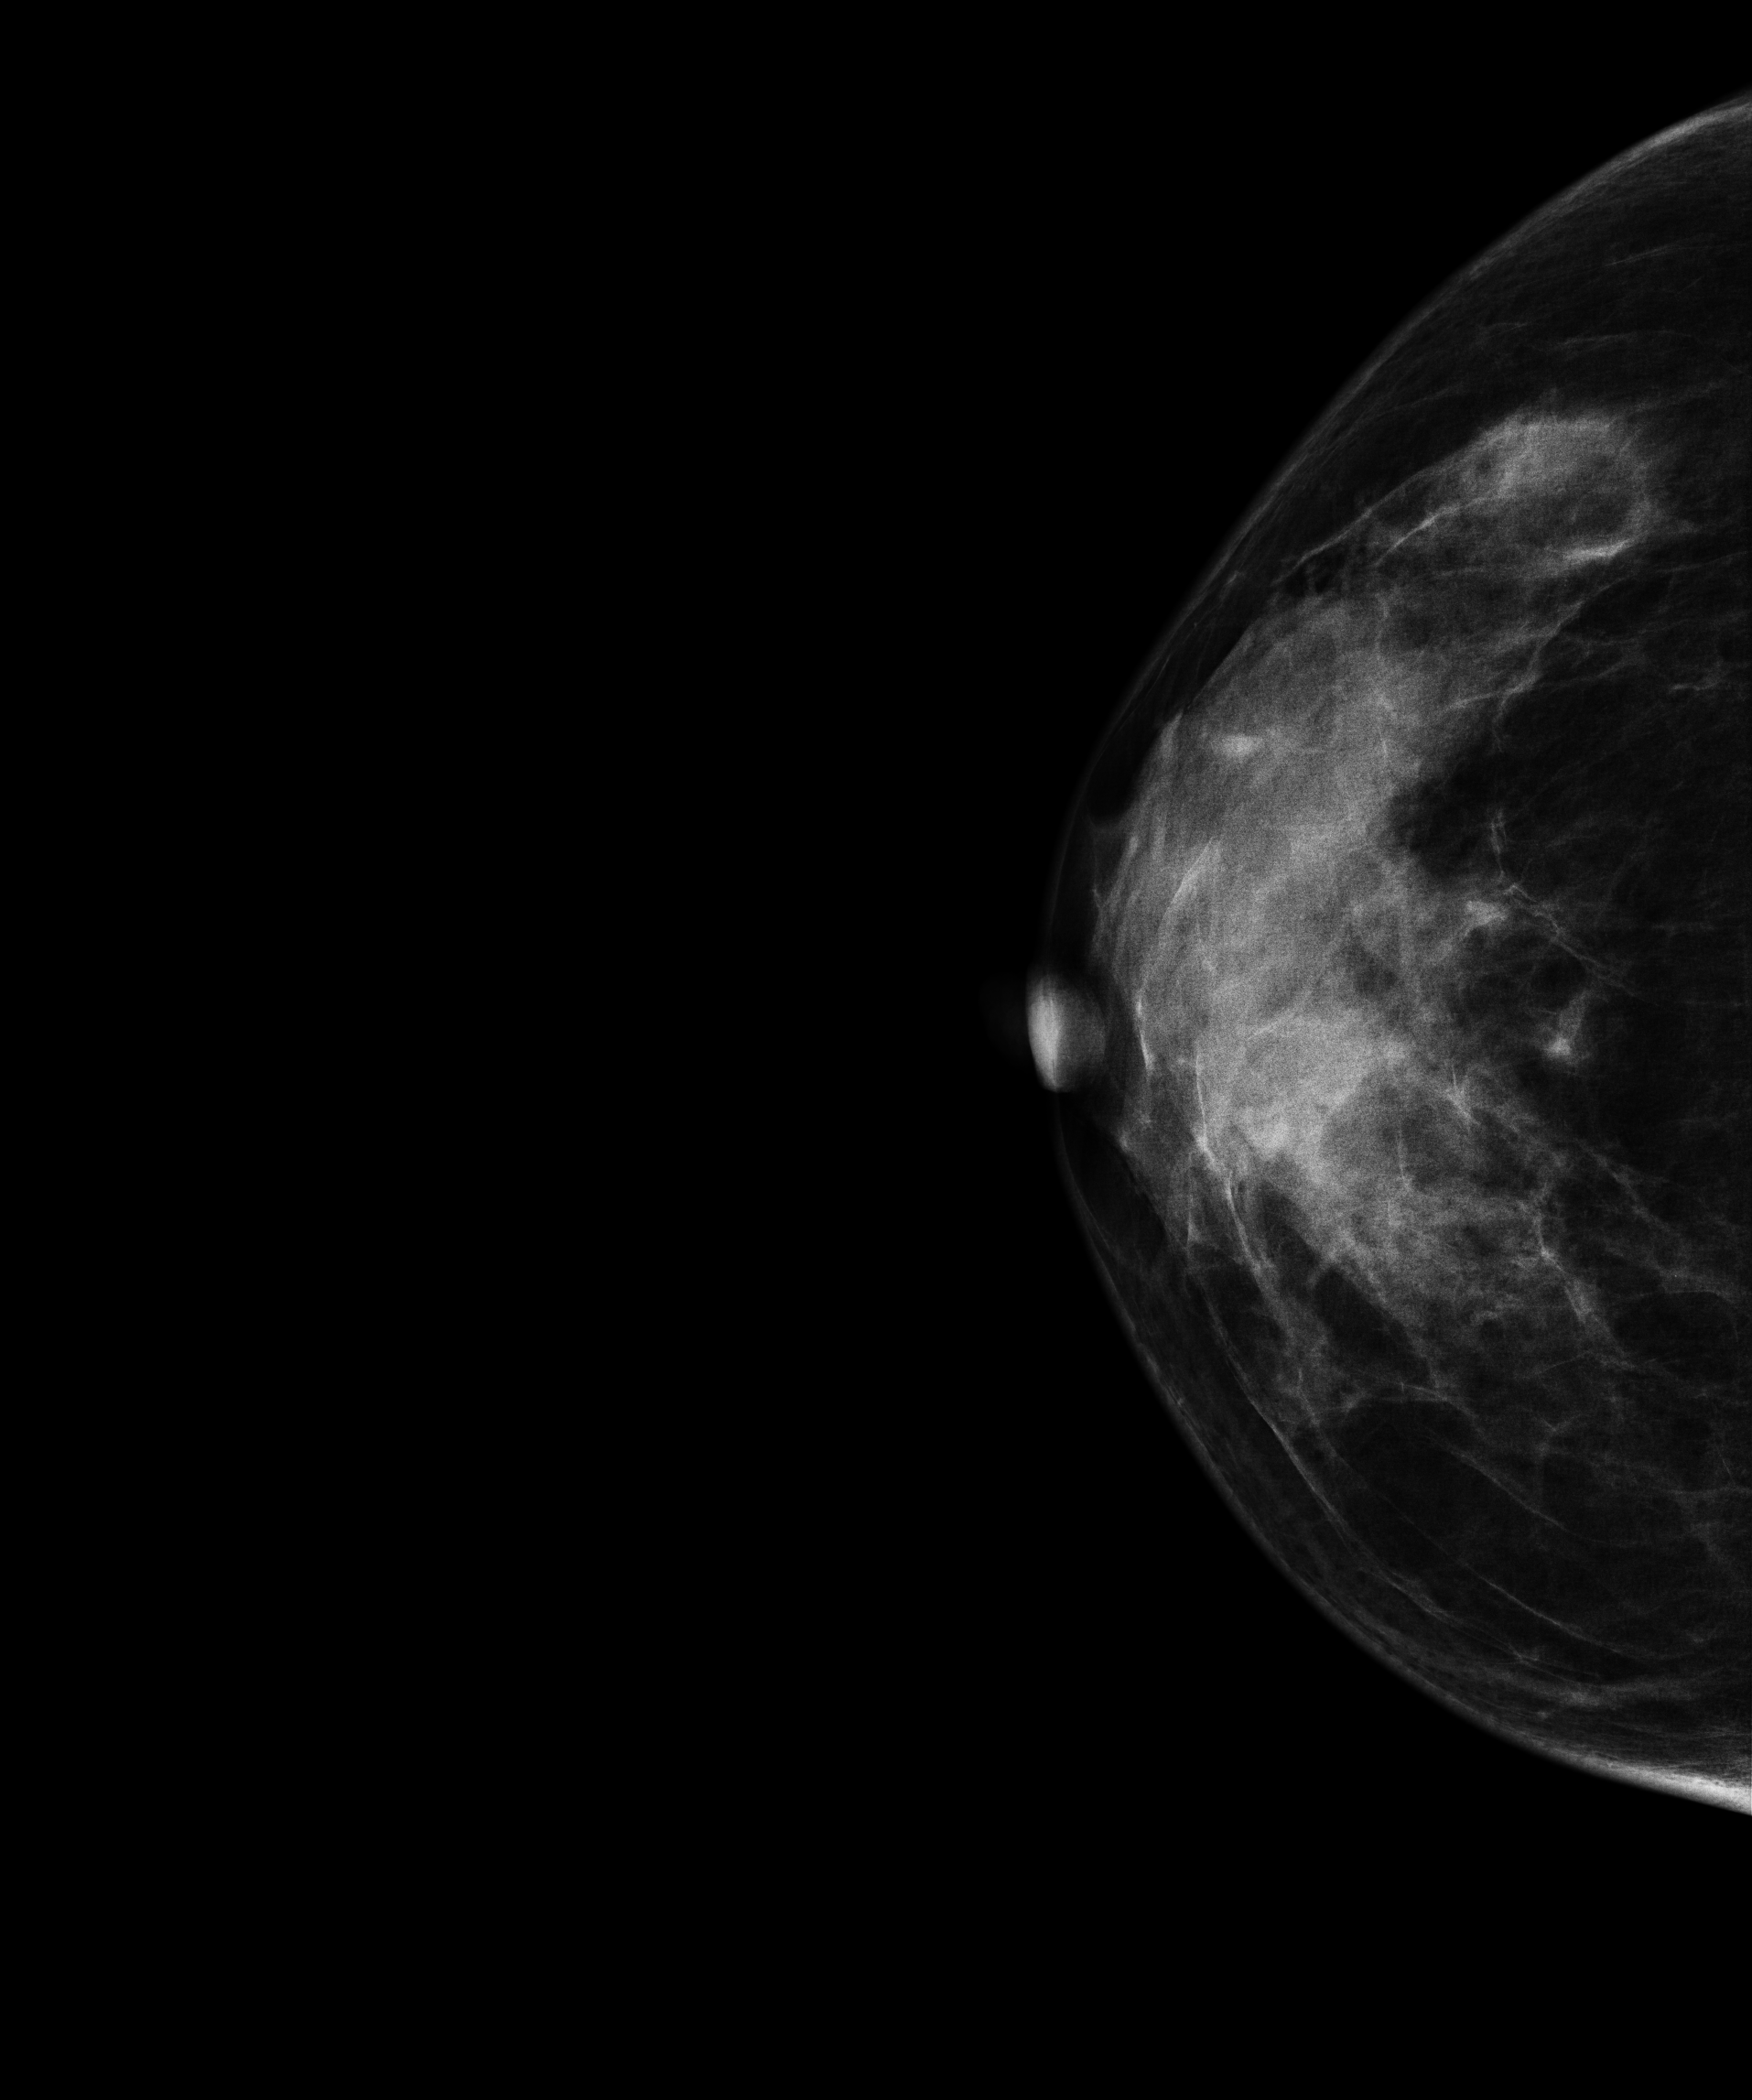
CC mammogram of the right breast. Patient age 32.
Contralateral breast — no documented abnormality on this side.